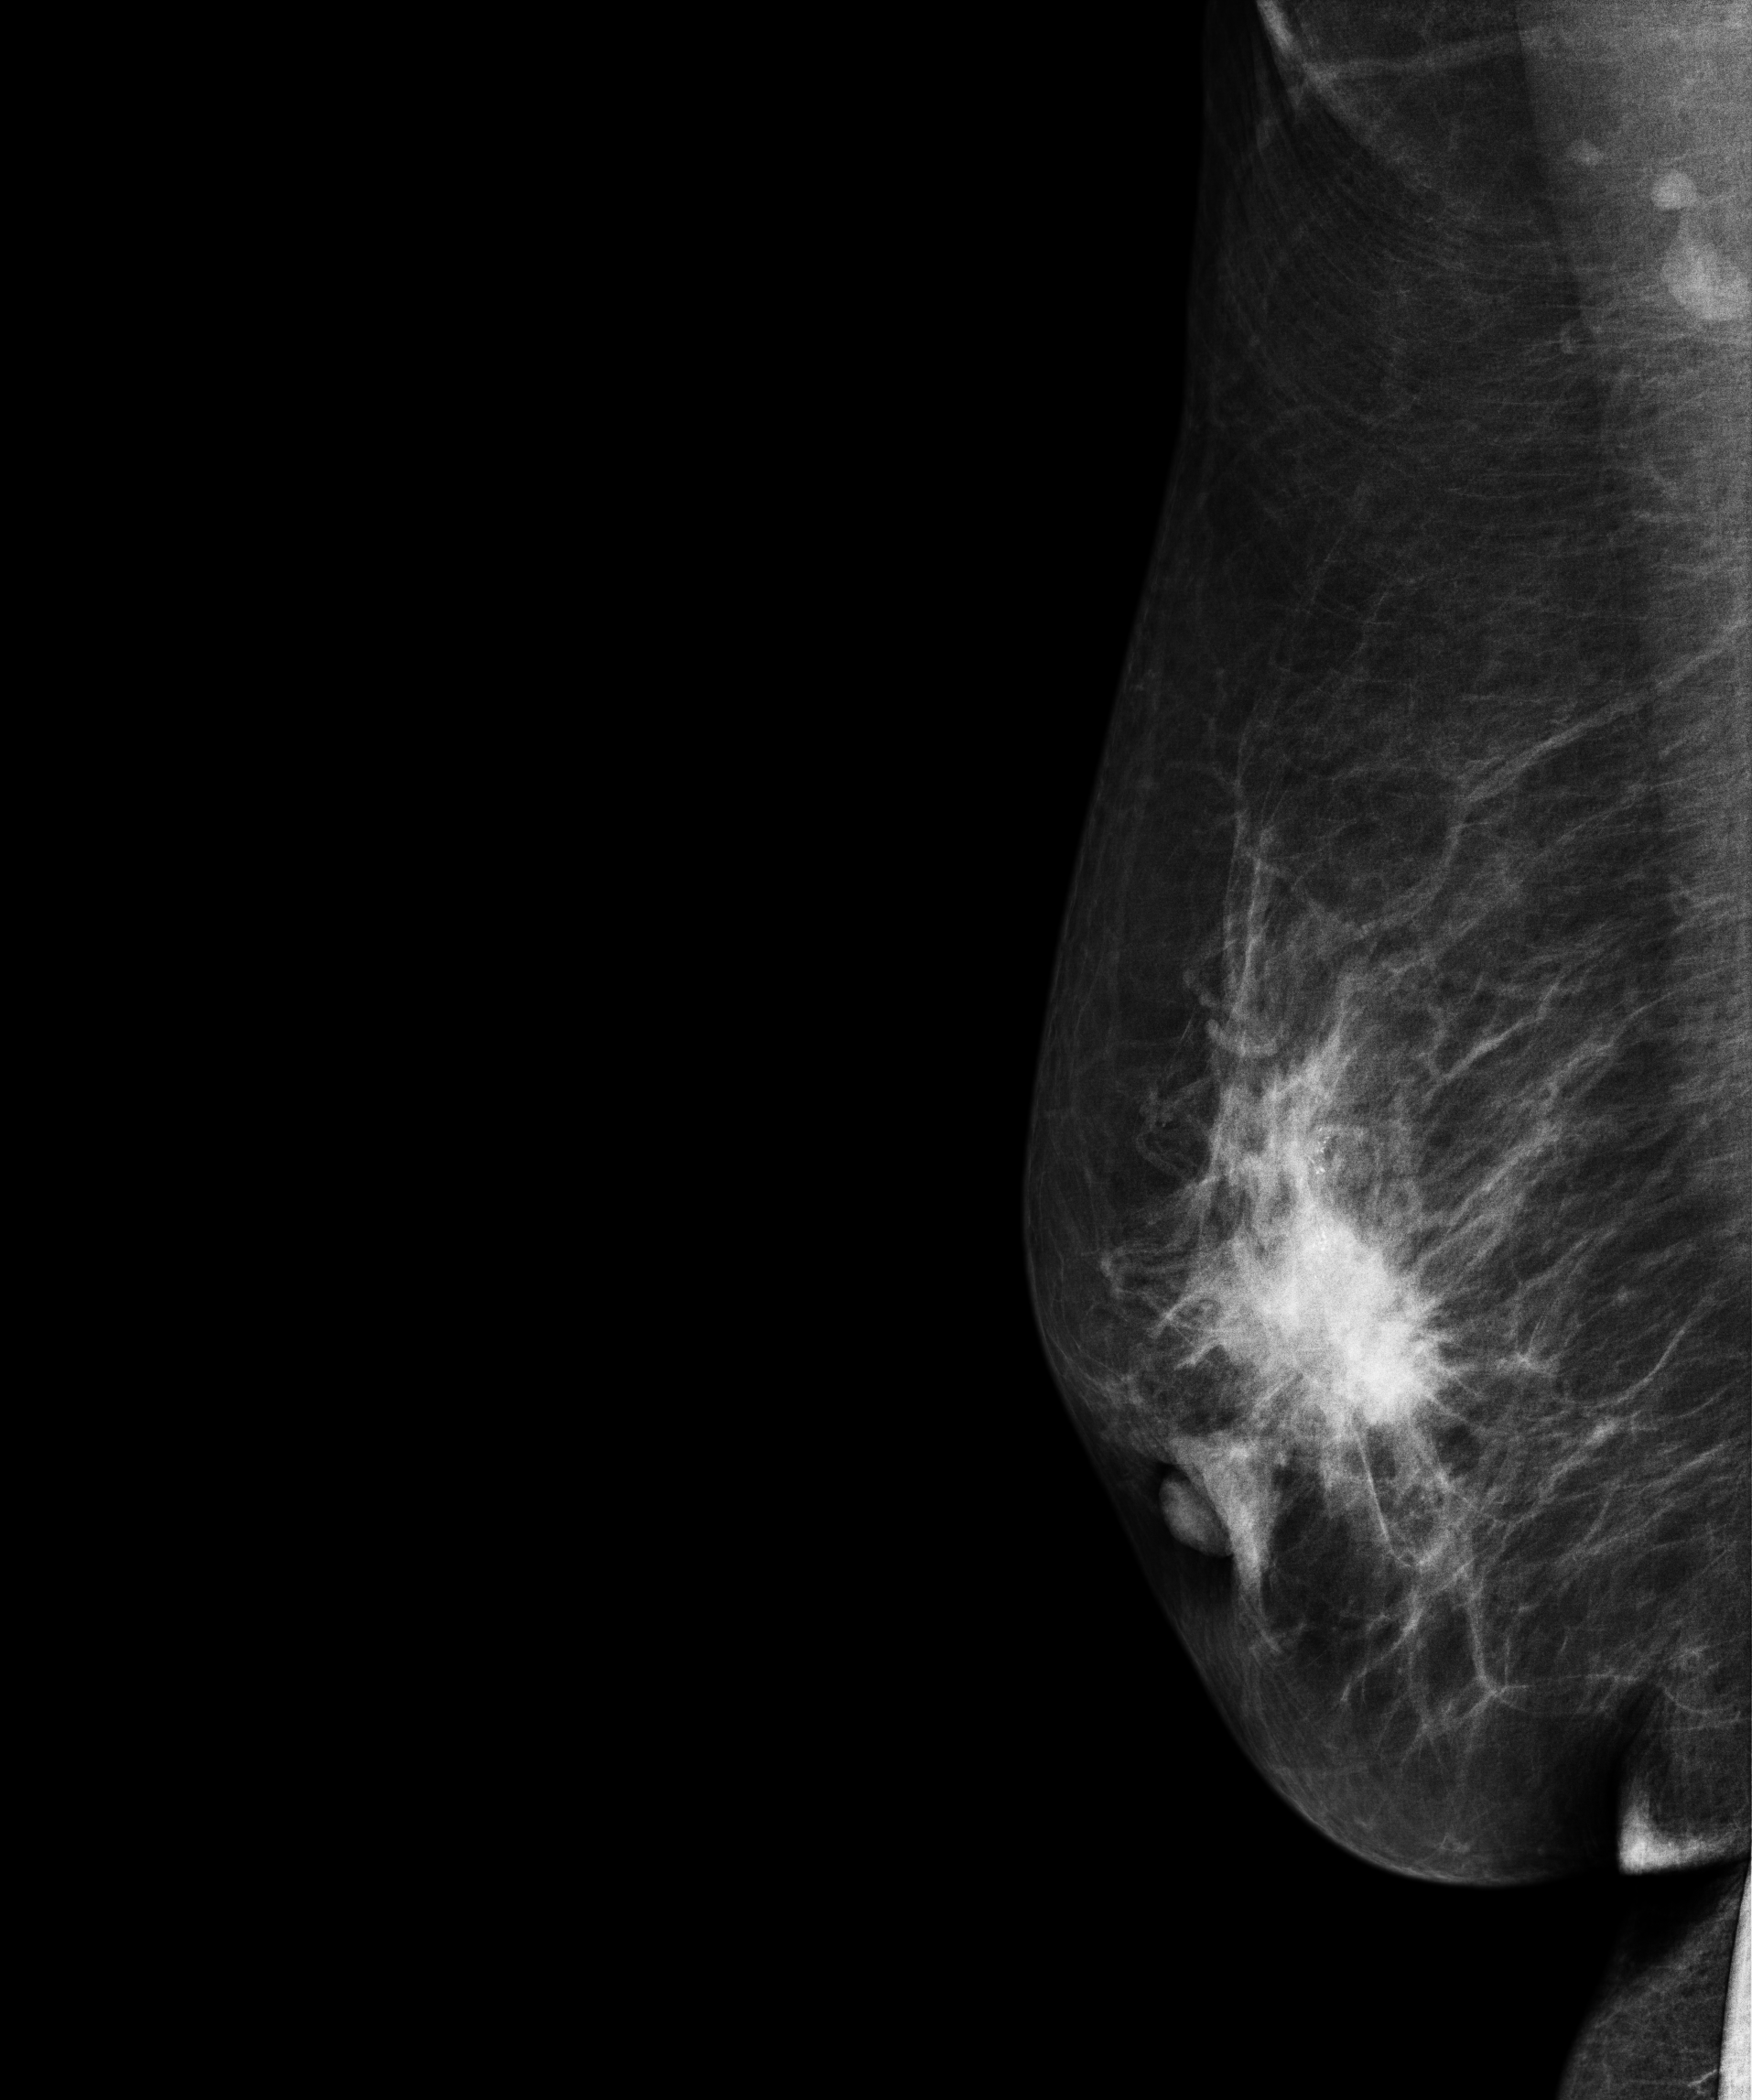
Right-breast mammogram, MLO. Patient age 62.
This breast has a mass and calcifications, biopsy-proven malignant. Molecular subtype: luminal B.